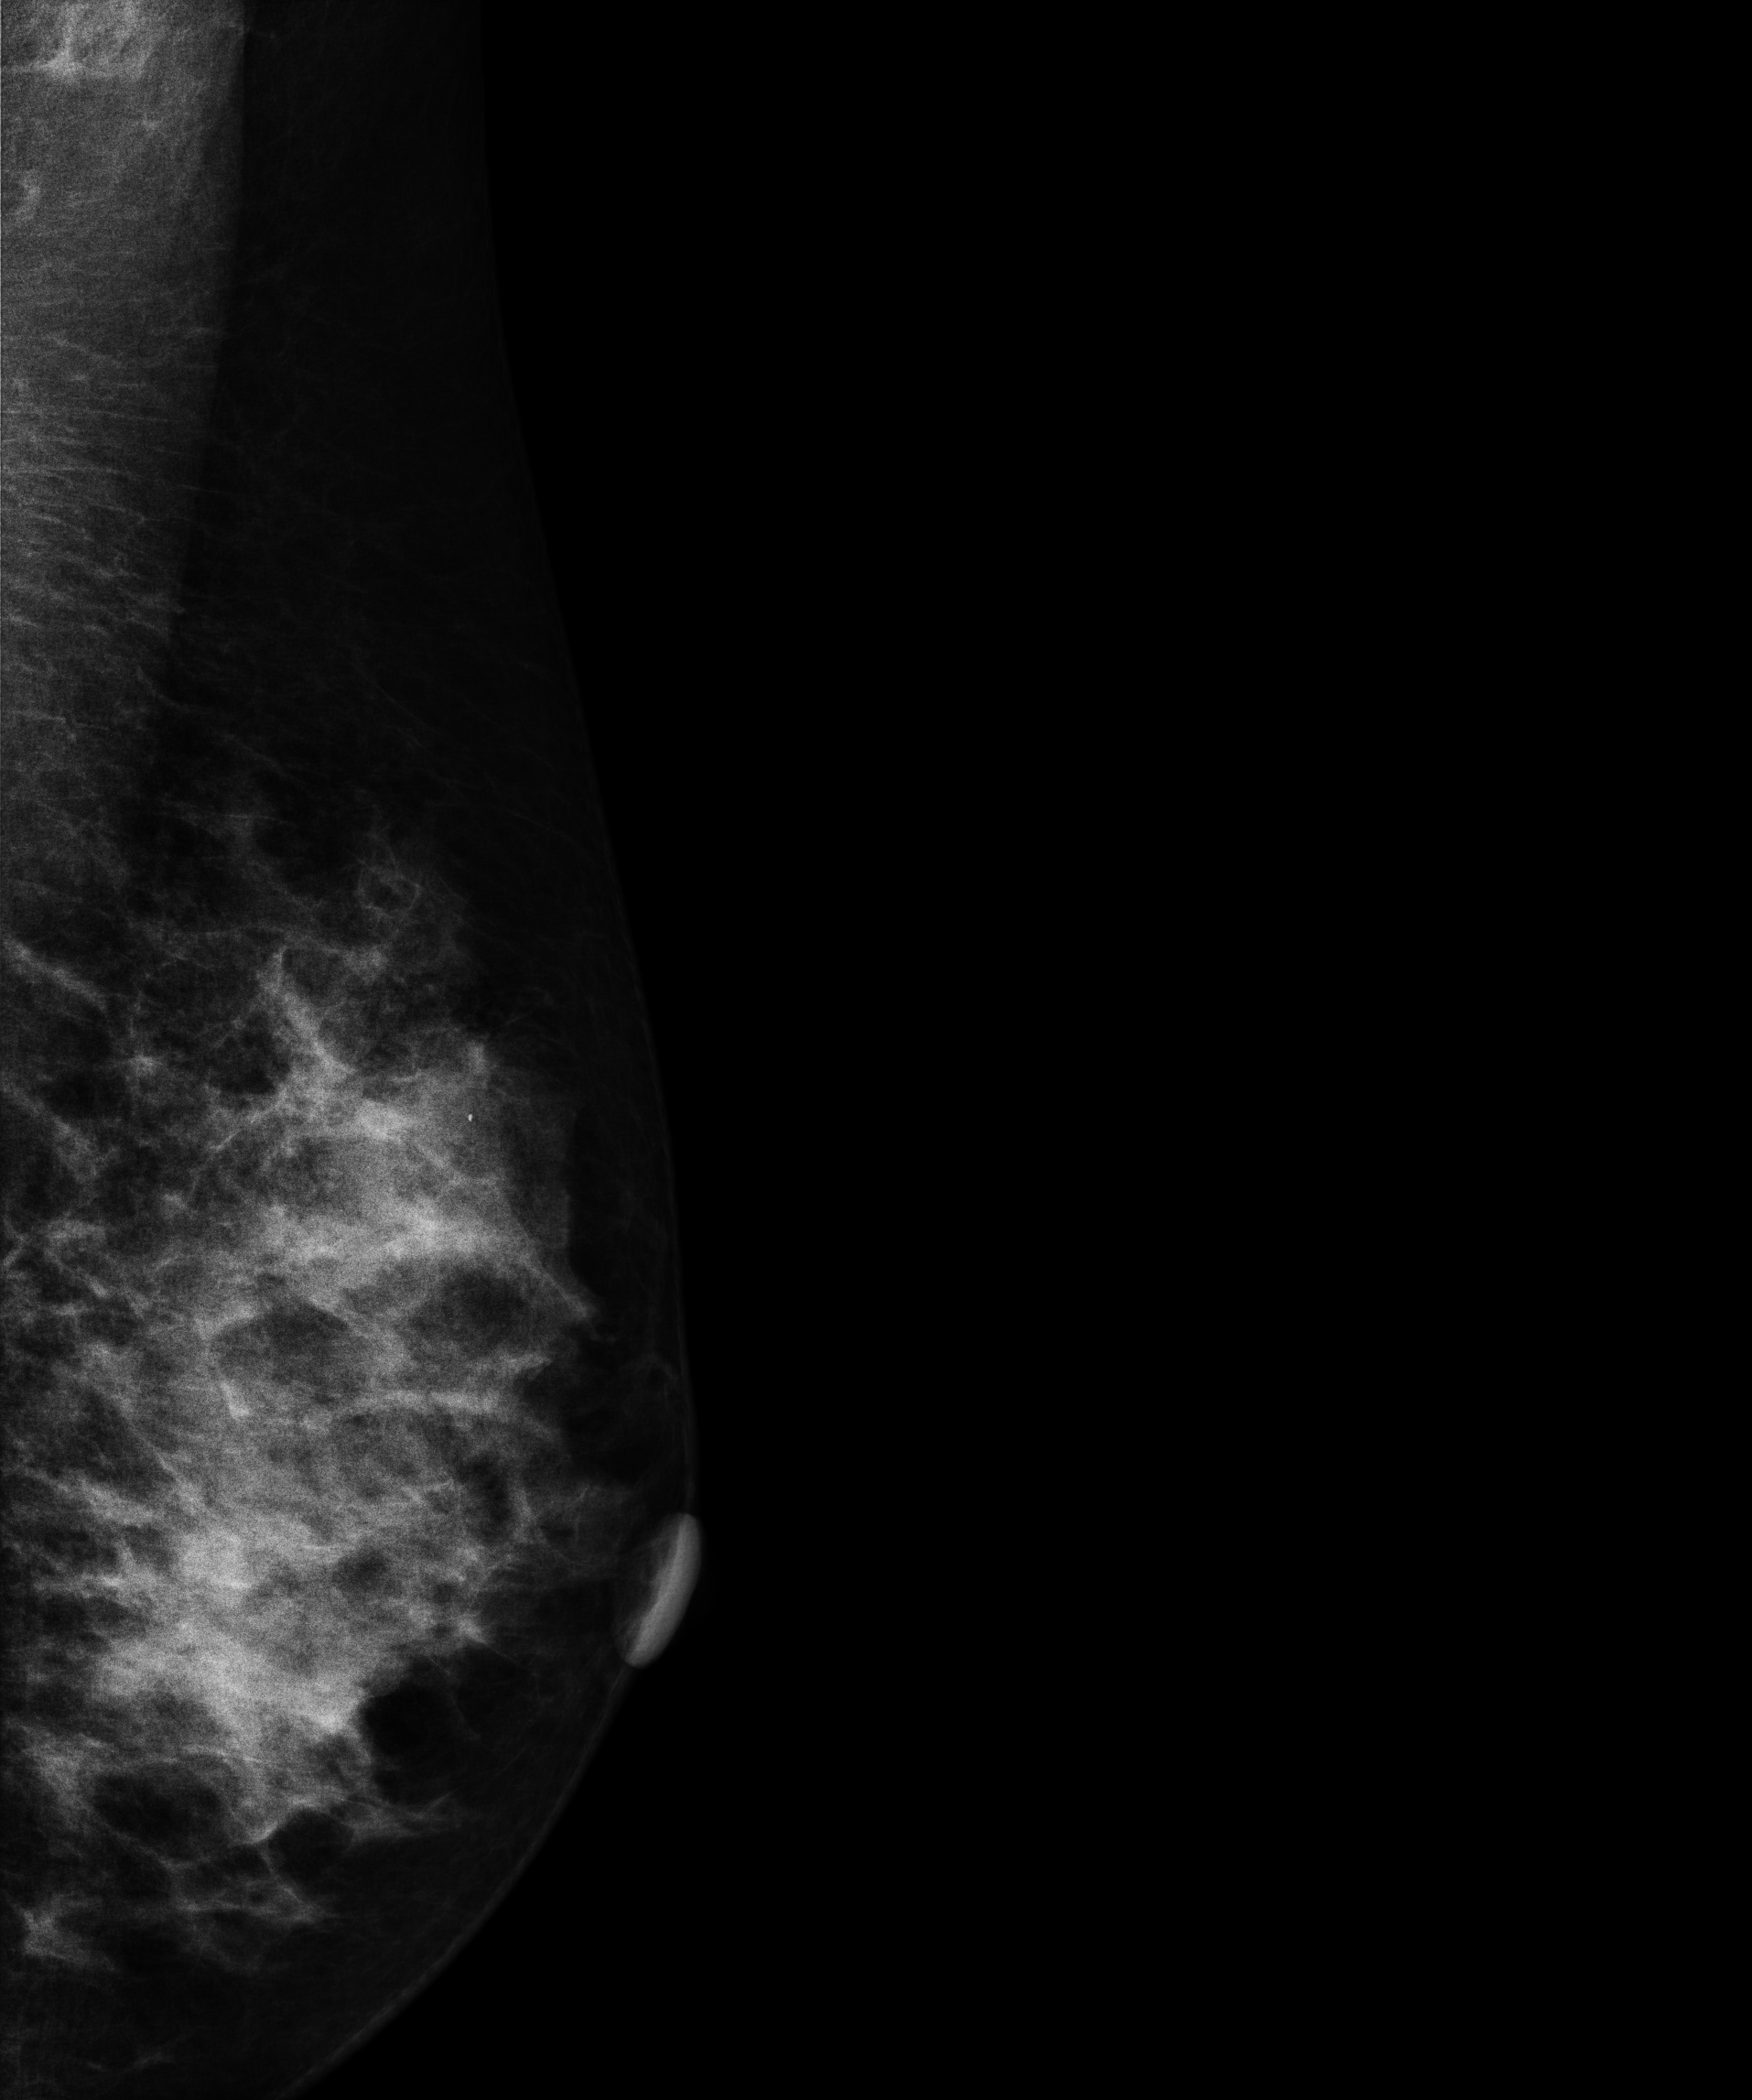
Mammogram, left breast, MLO view. 44 y/o patient.
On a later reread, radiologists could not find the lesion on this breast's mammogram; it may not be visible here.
This breast has a mass, pathology-confirmed benign.